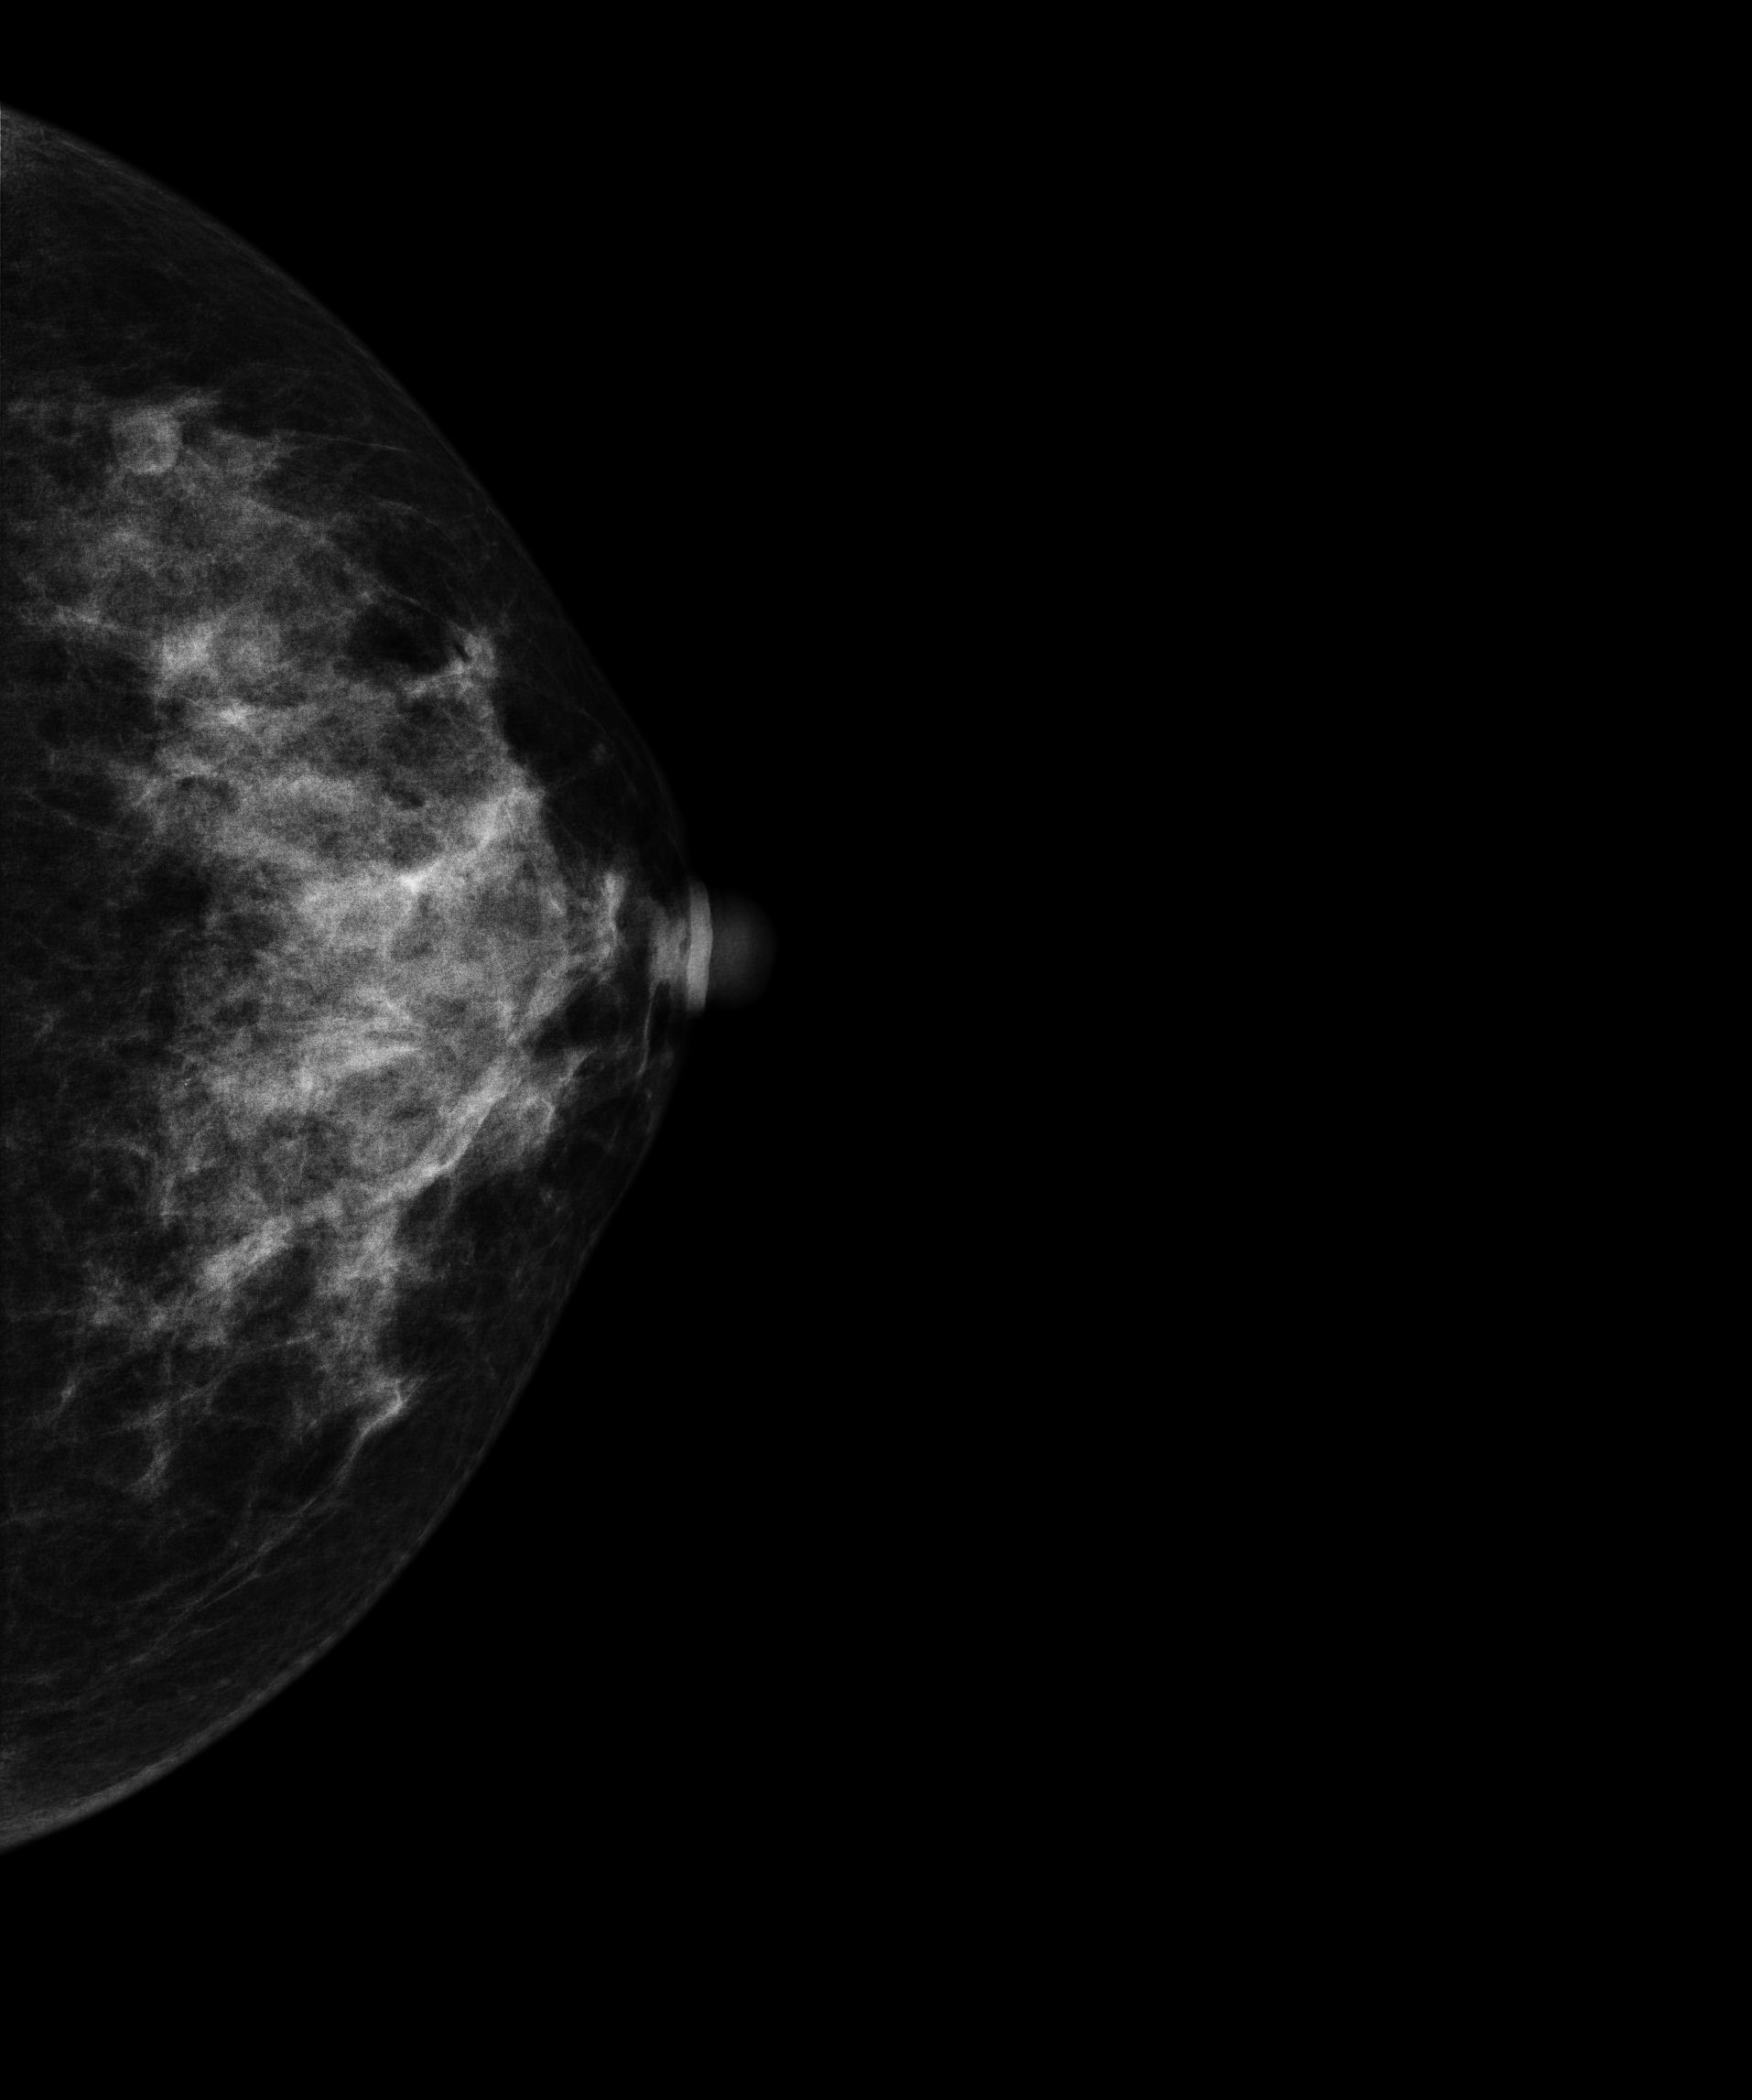
Mammogram — left CC. 47 y/o patient.
Contralateral breast — no documented abnormality on this side.